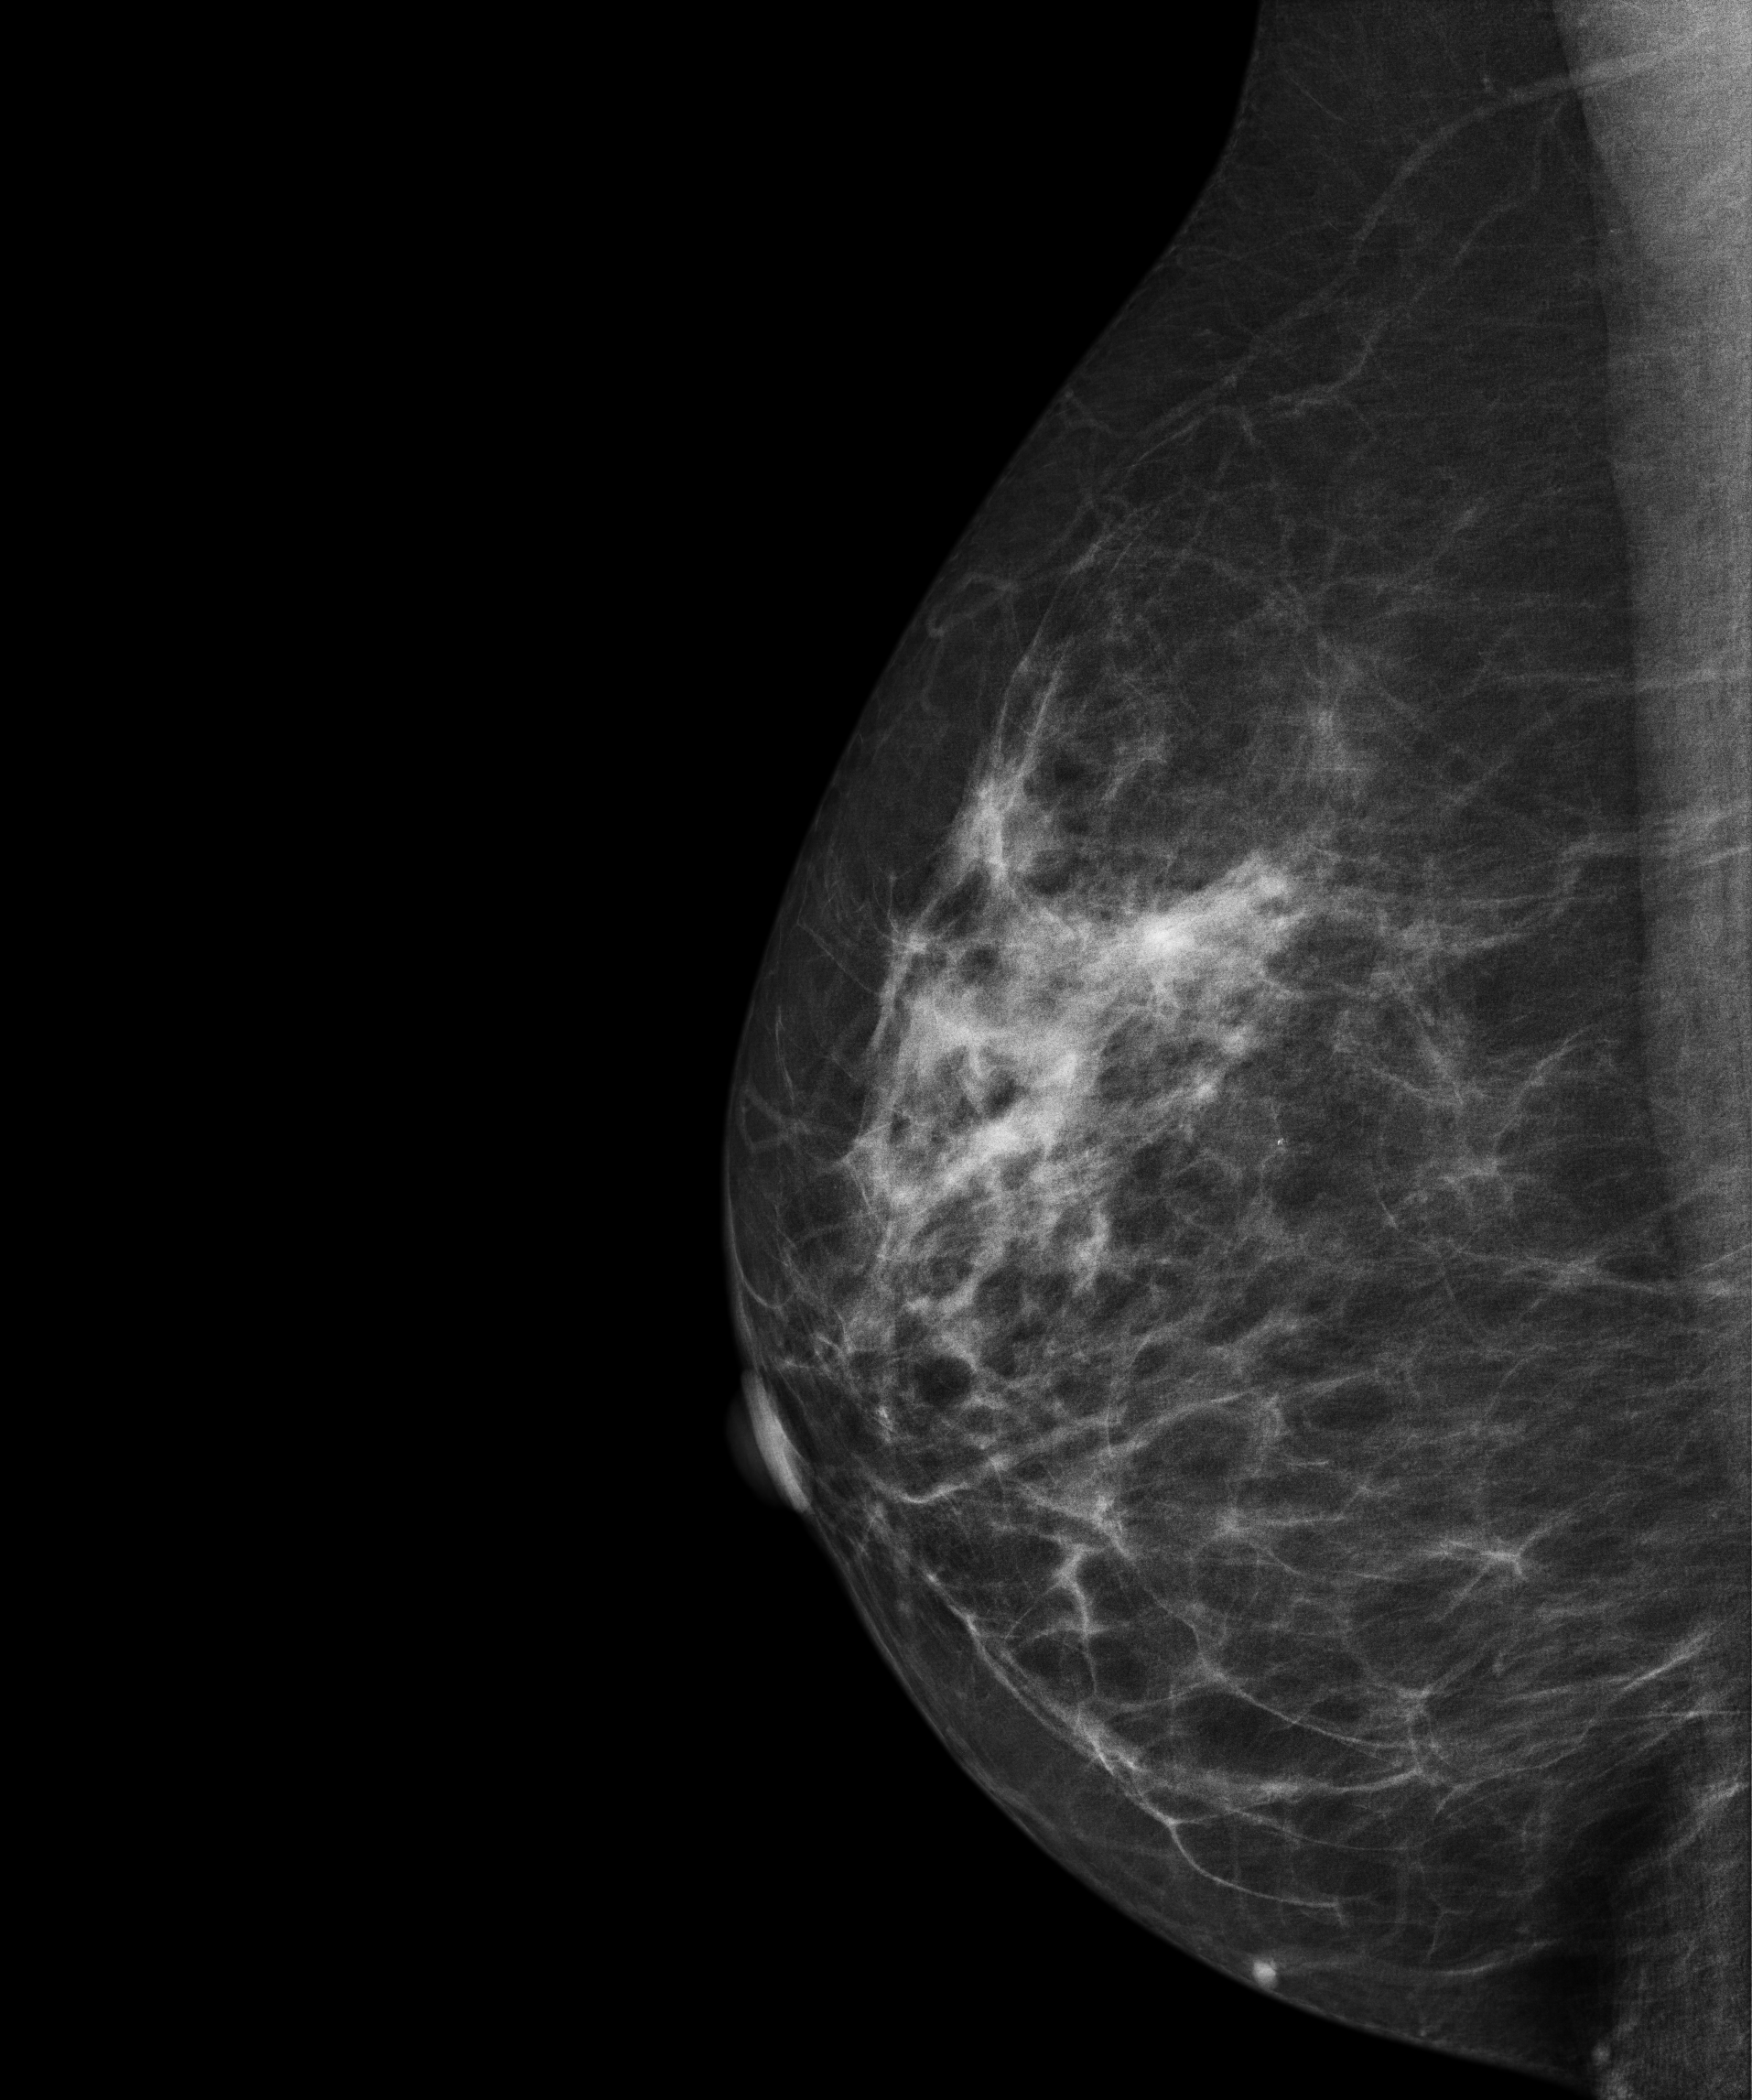
Right-breast mammogram, medio-lateral oblique. 65 y/o patient.
Contralateral breast — no documented abnormality on this side.